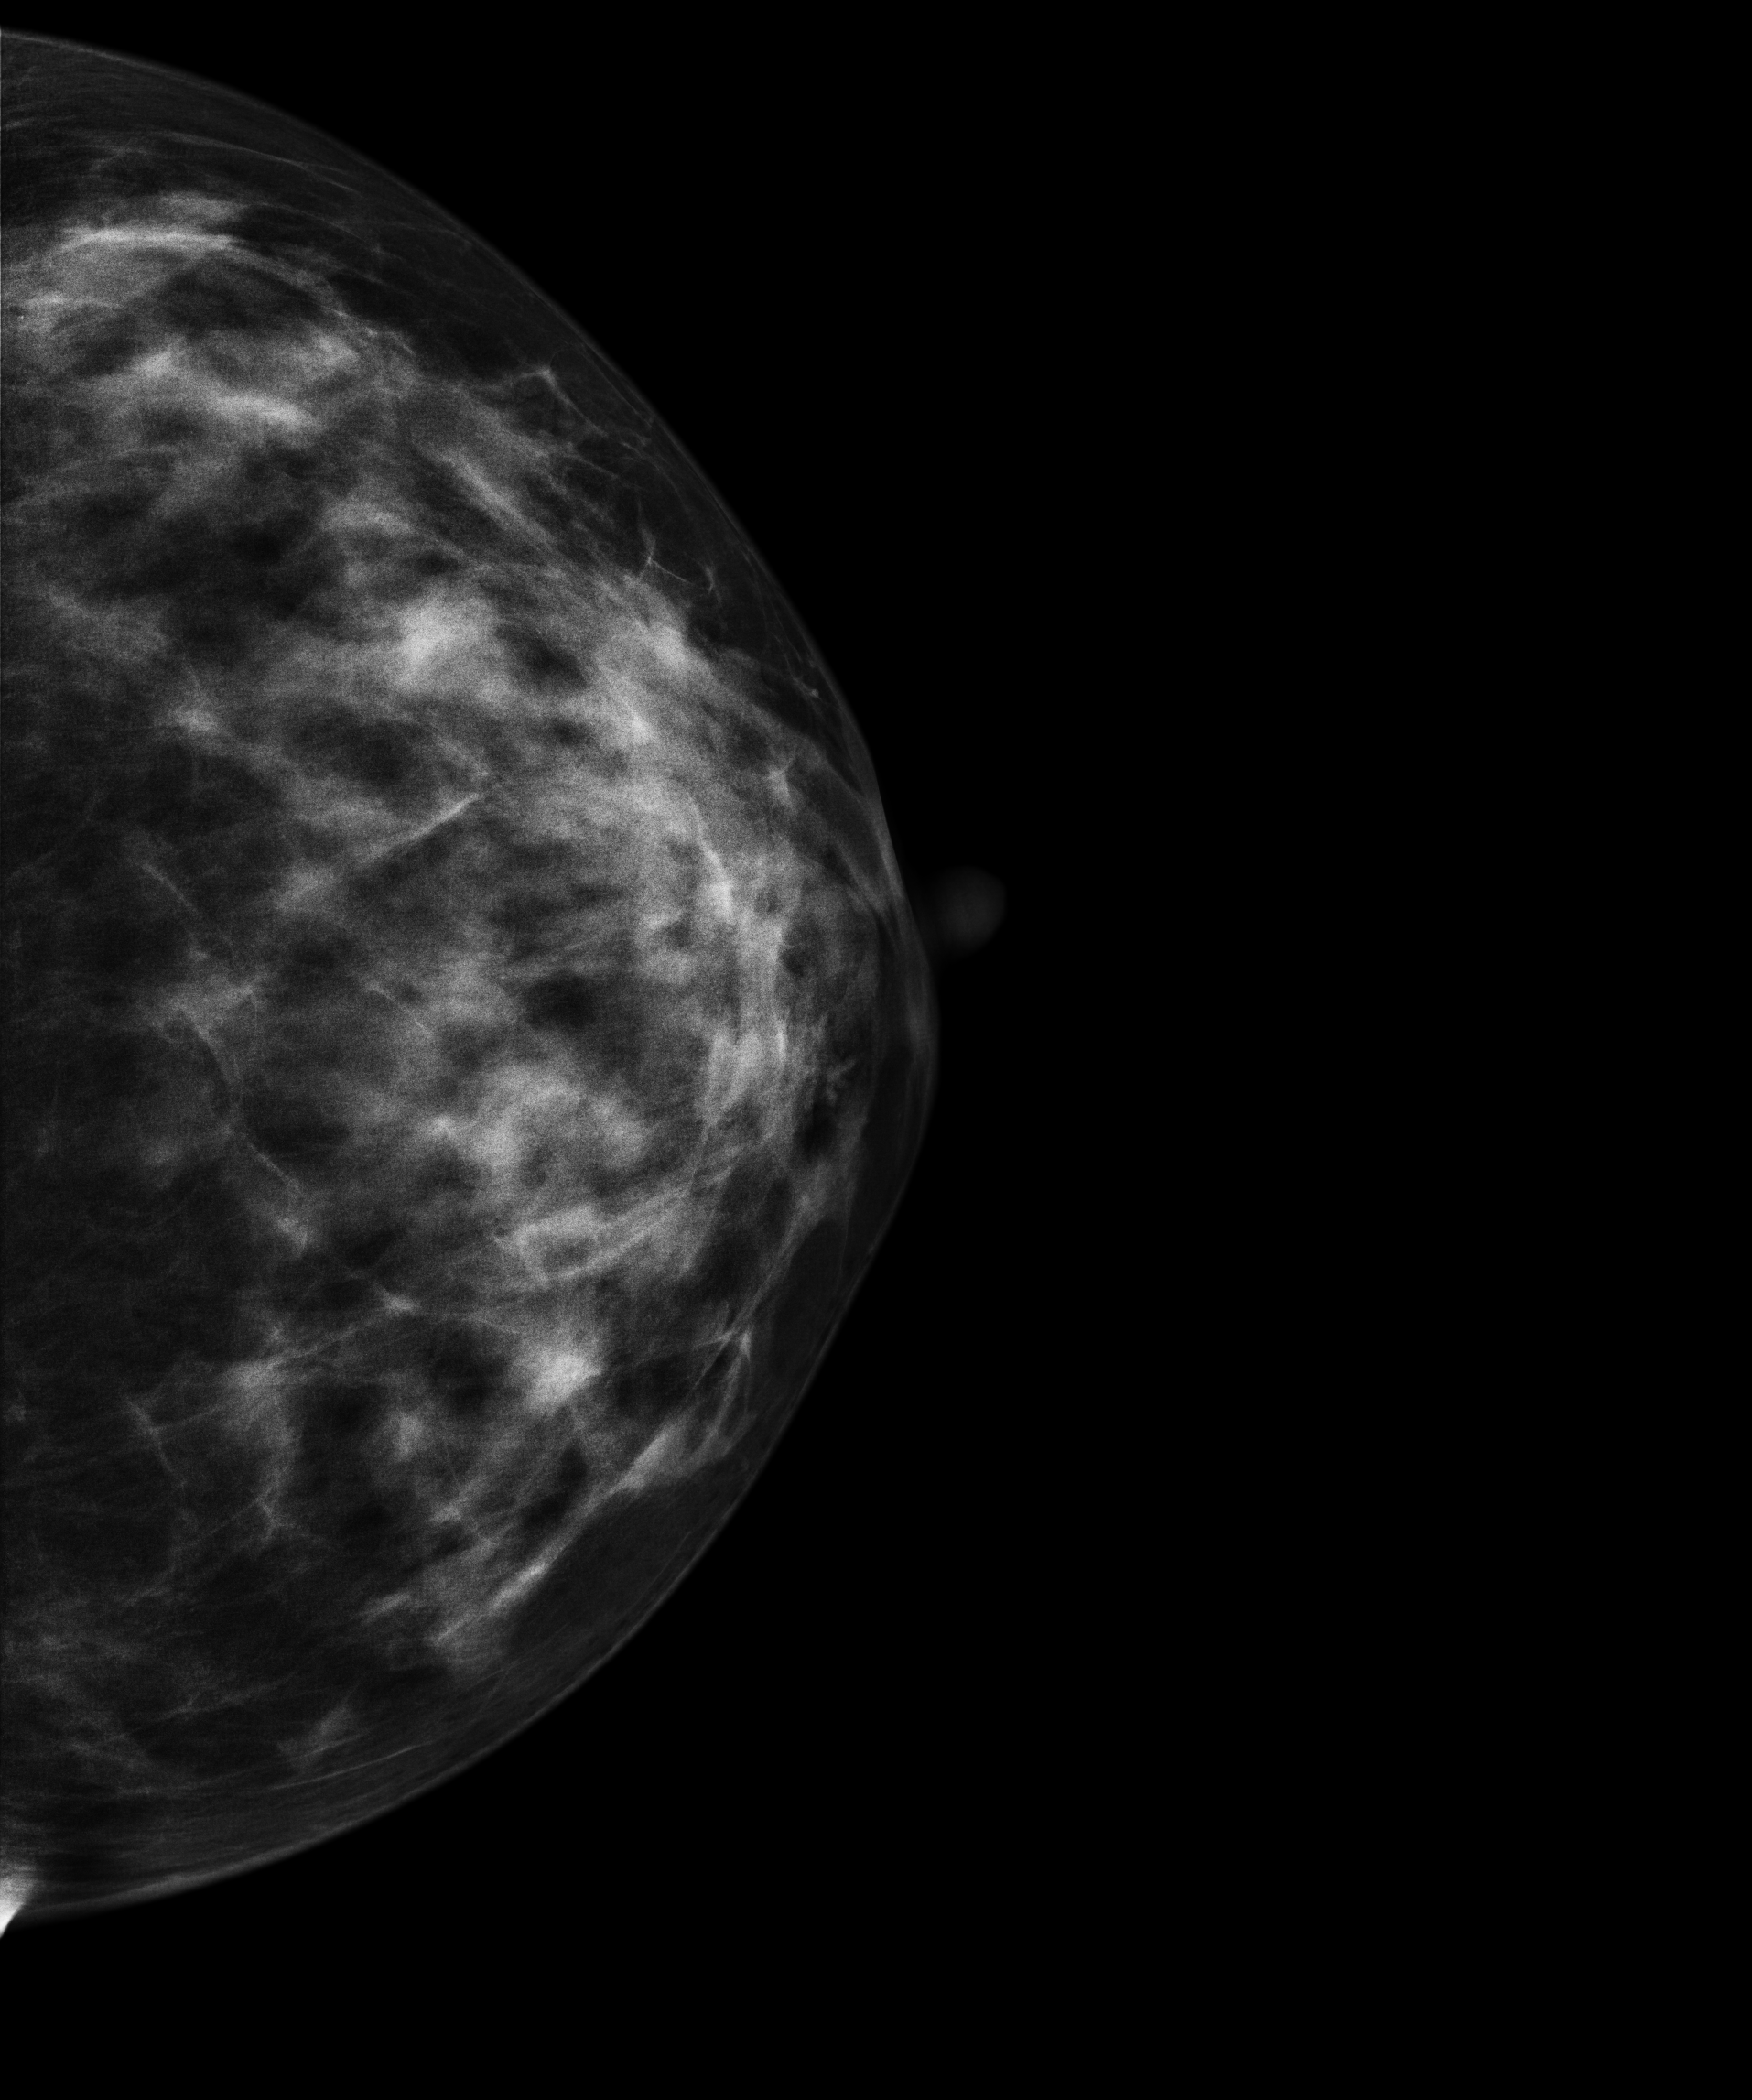
Cranio-caudal mammogram of the left breast. 40 y/o patient.
This breast has a mass, biopsy-proven malignant. Molecular subtype: luminal B.